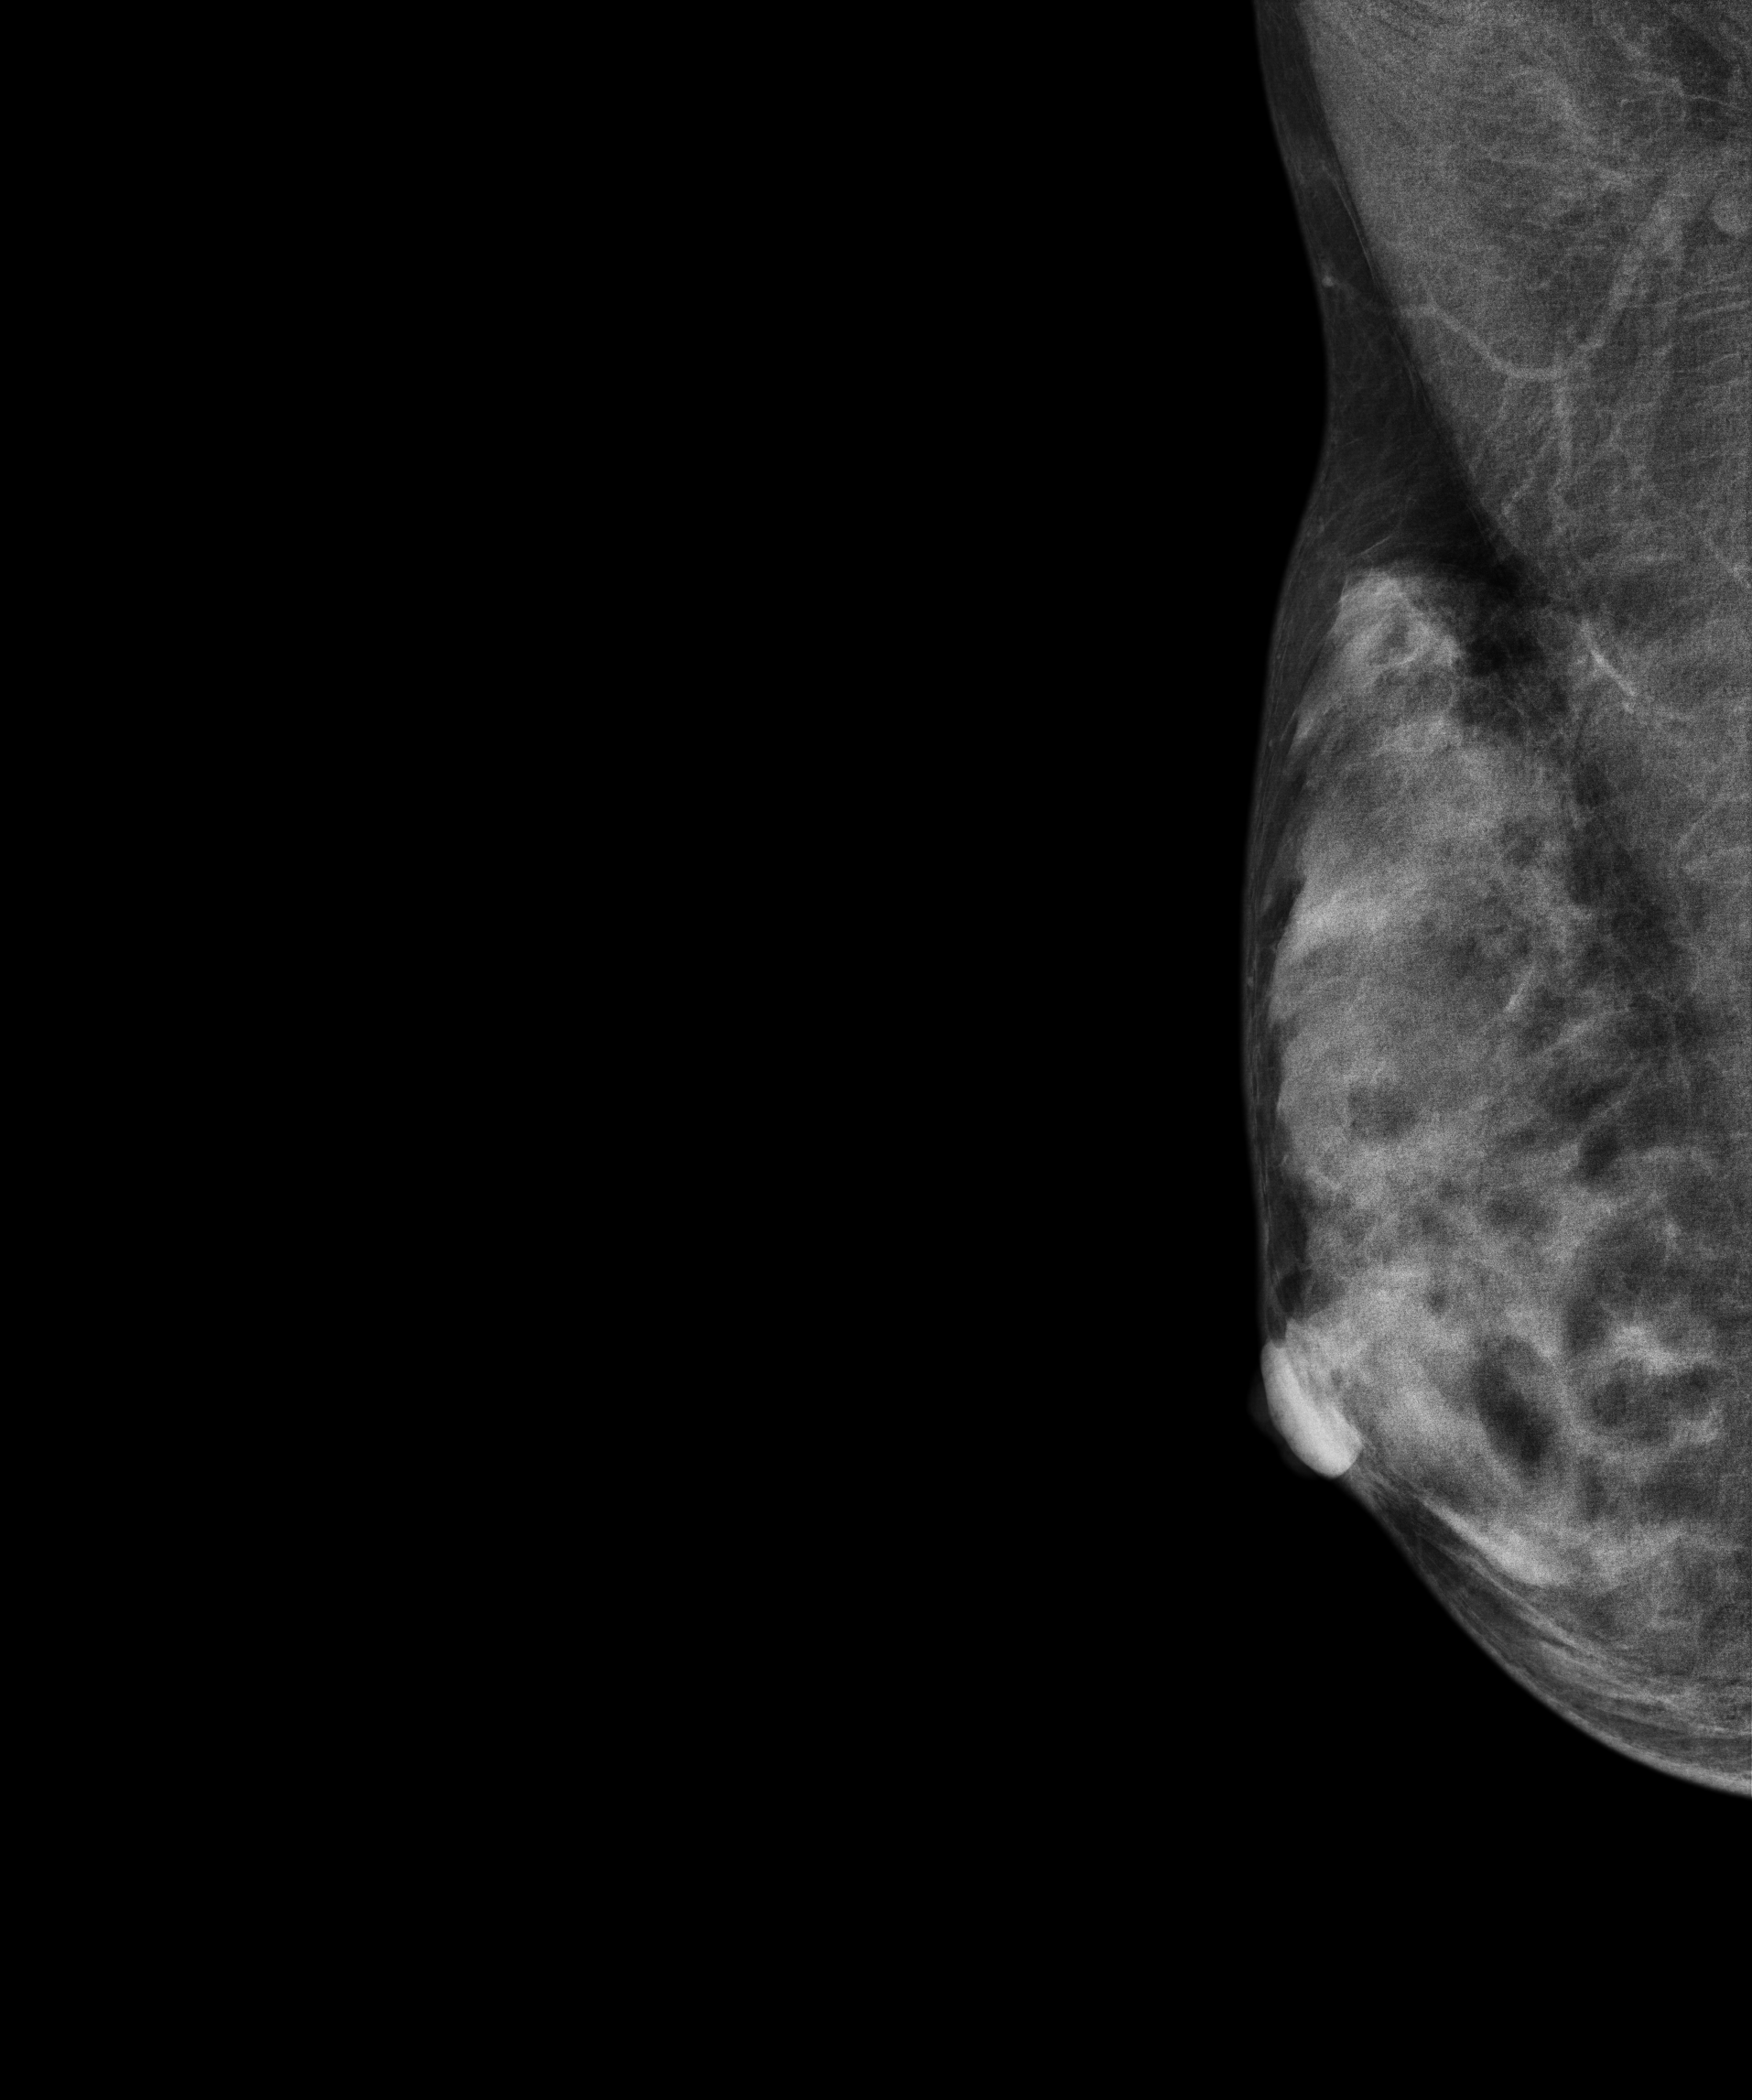
Digital mammography. Right breast, medio-lateral oblique projection. Patient age 29.
Contralateral breast — no documented abnormality on this side.